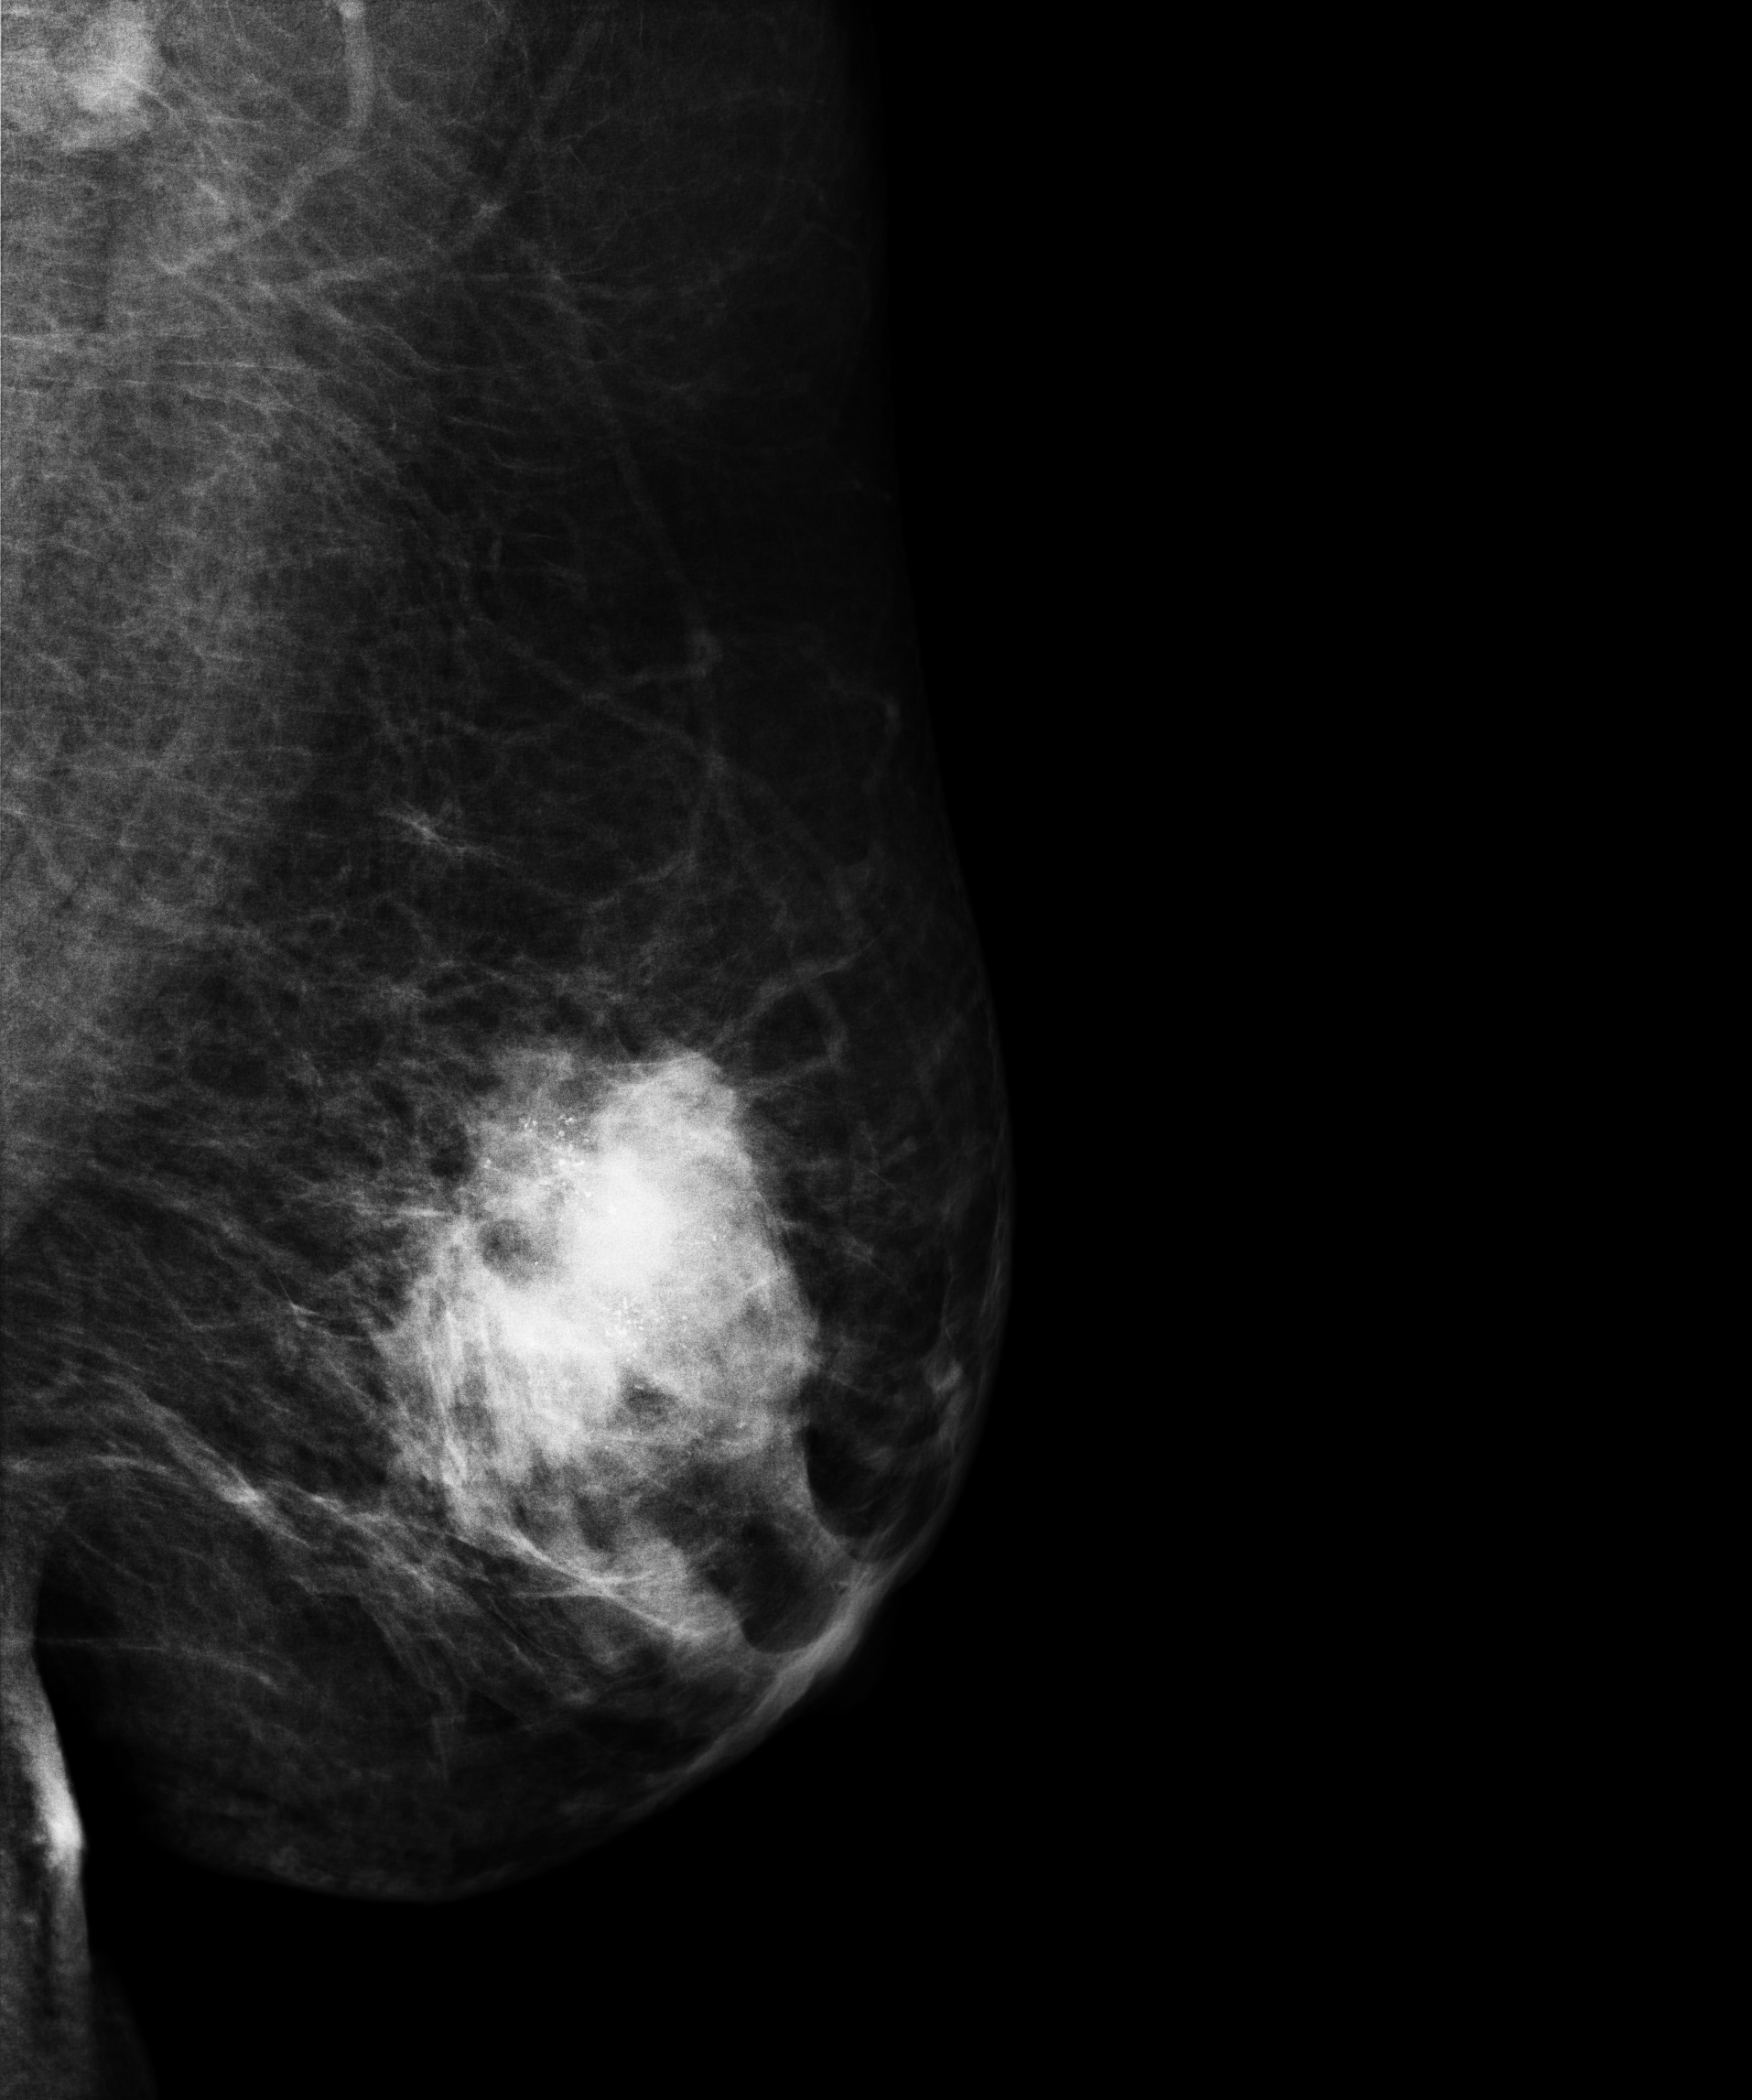
Mammogram — left medio-lateral oblique. 50 y/o patient.
This breast has a mass and calcifications, biopsy-proven malignant. Molecular subtype: luminal B.